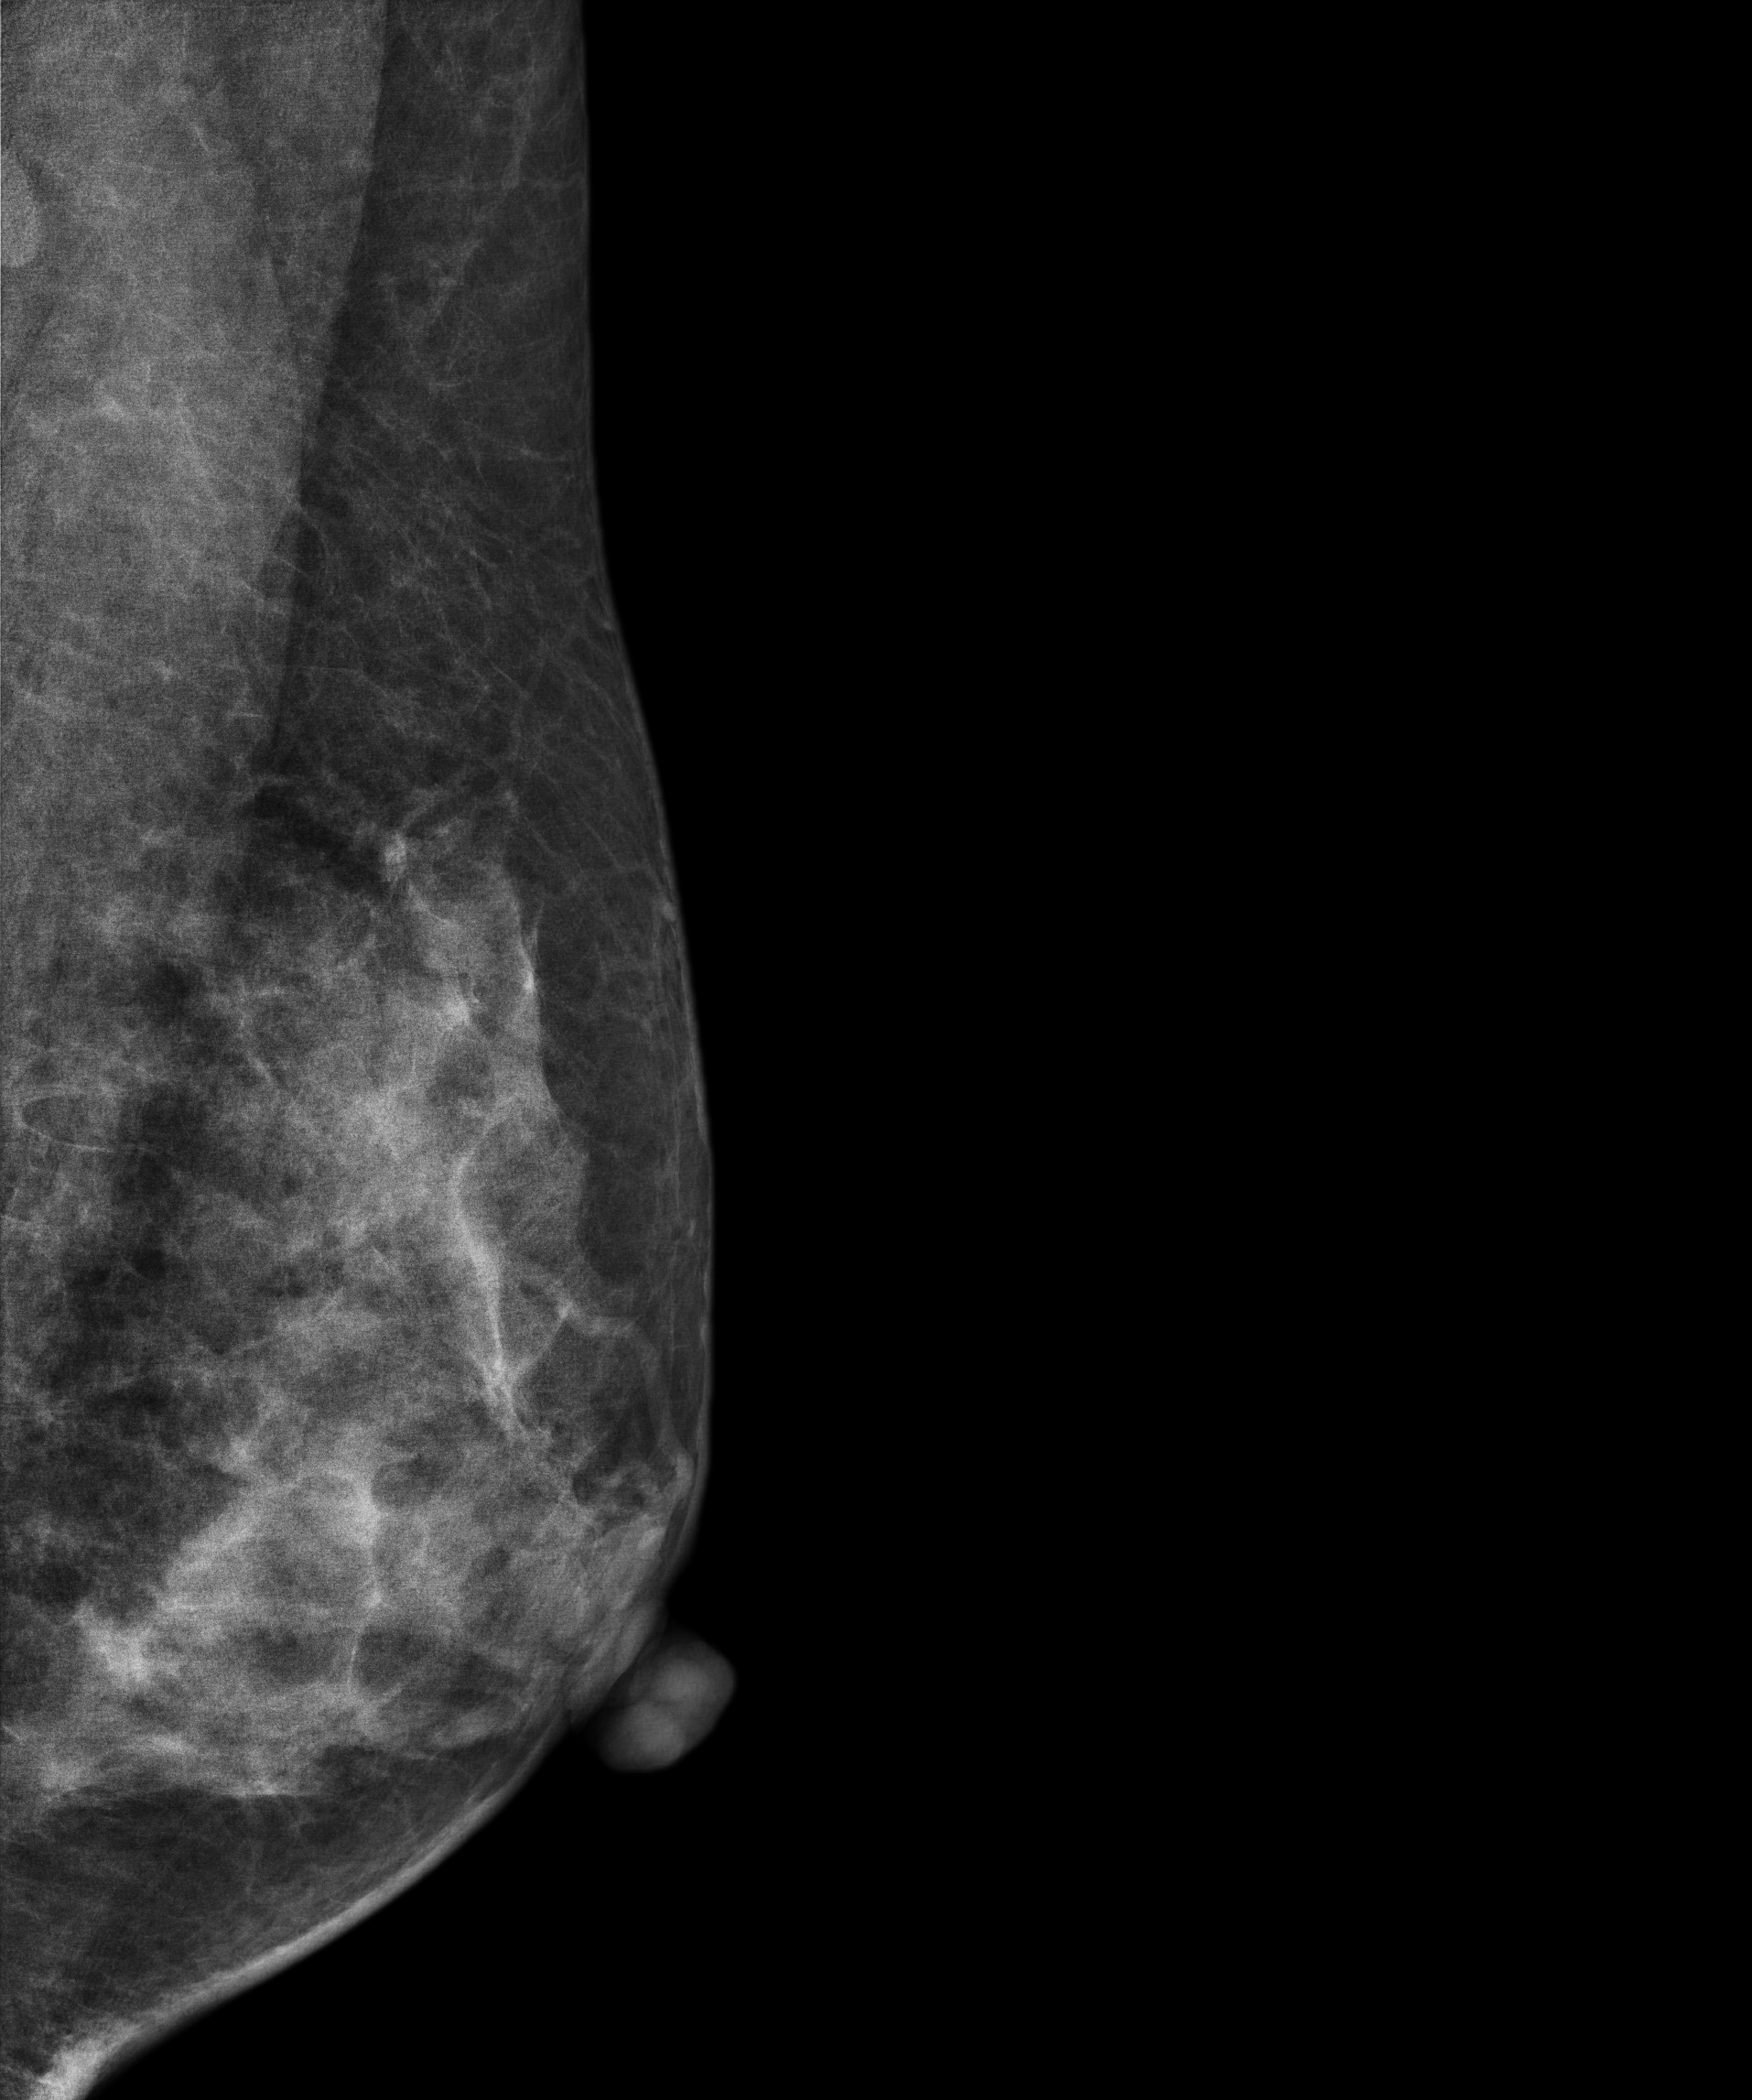
Digital mammography. Left breast, medio-lateral oblique projection. Patient age 39.
Contralateral breast — no documented abnormality on this side.